MLO mammogram of the right breast. Patient age 53.
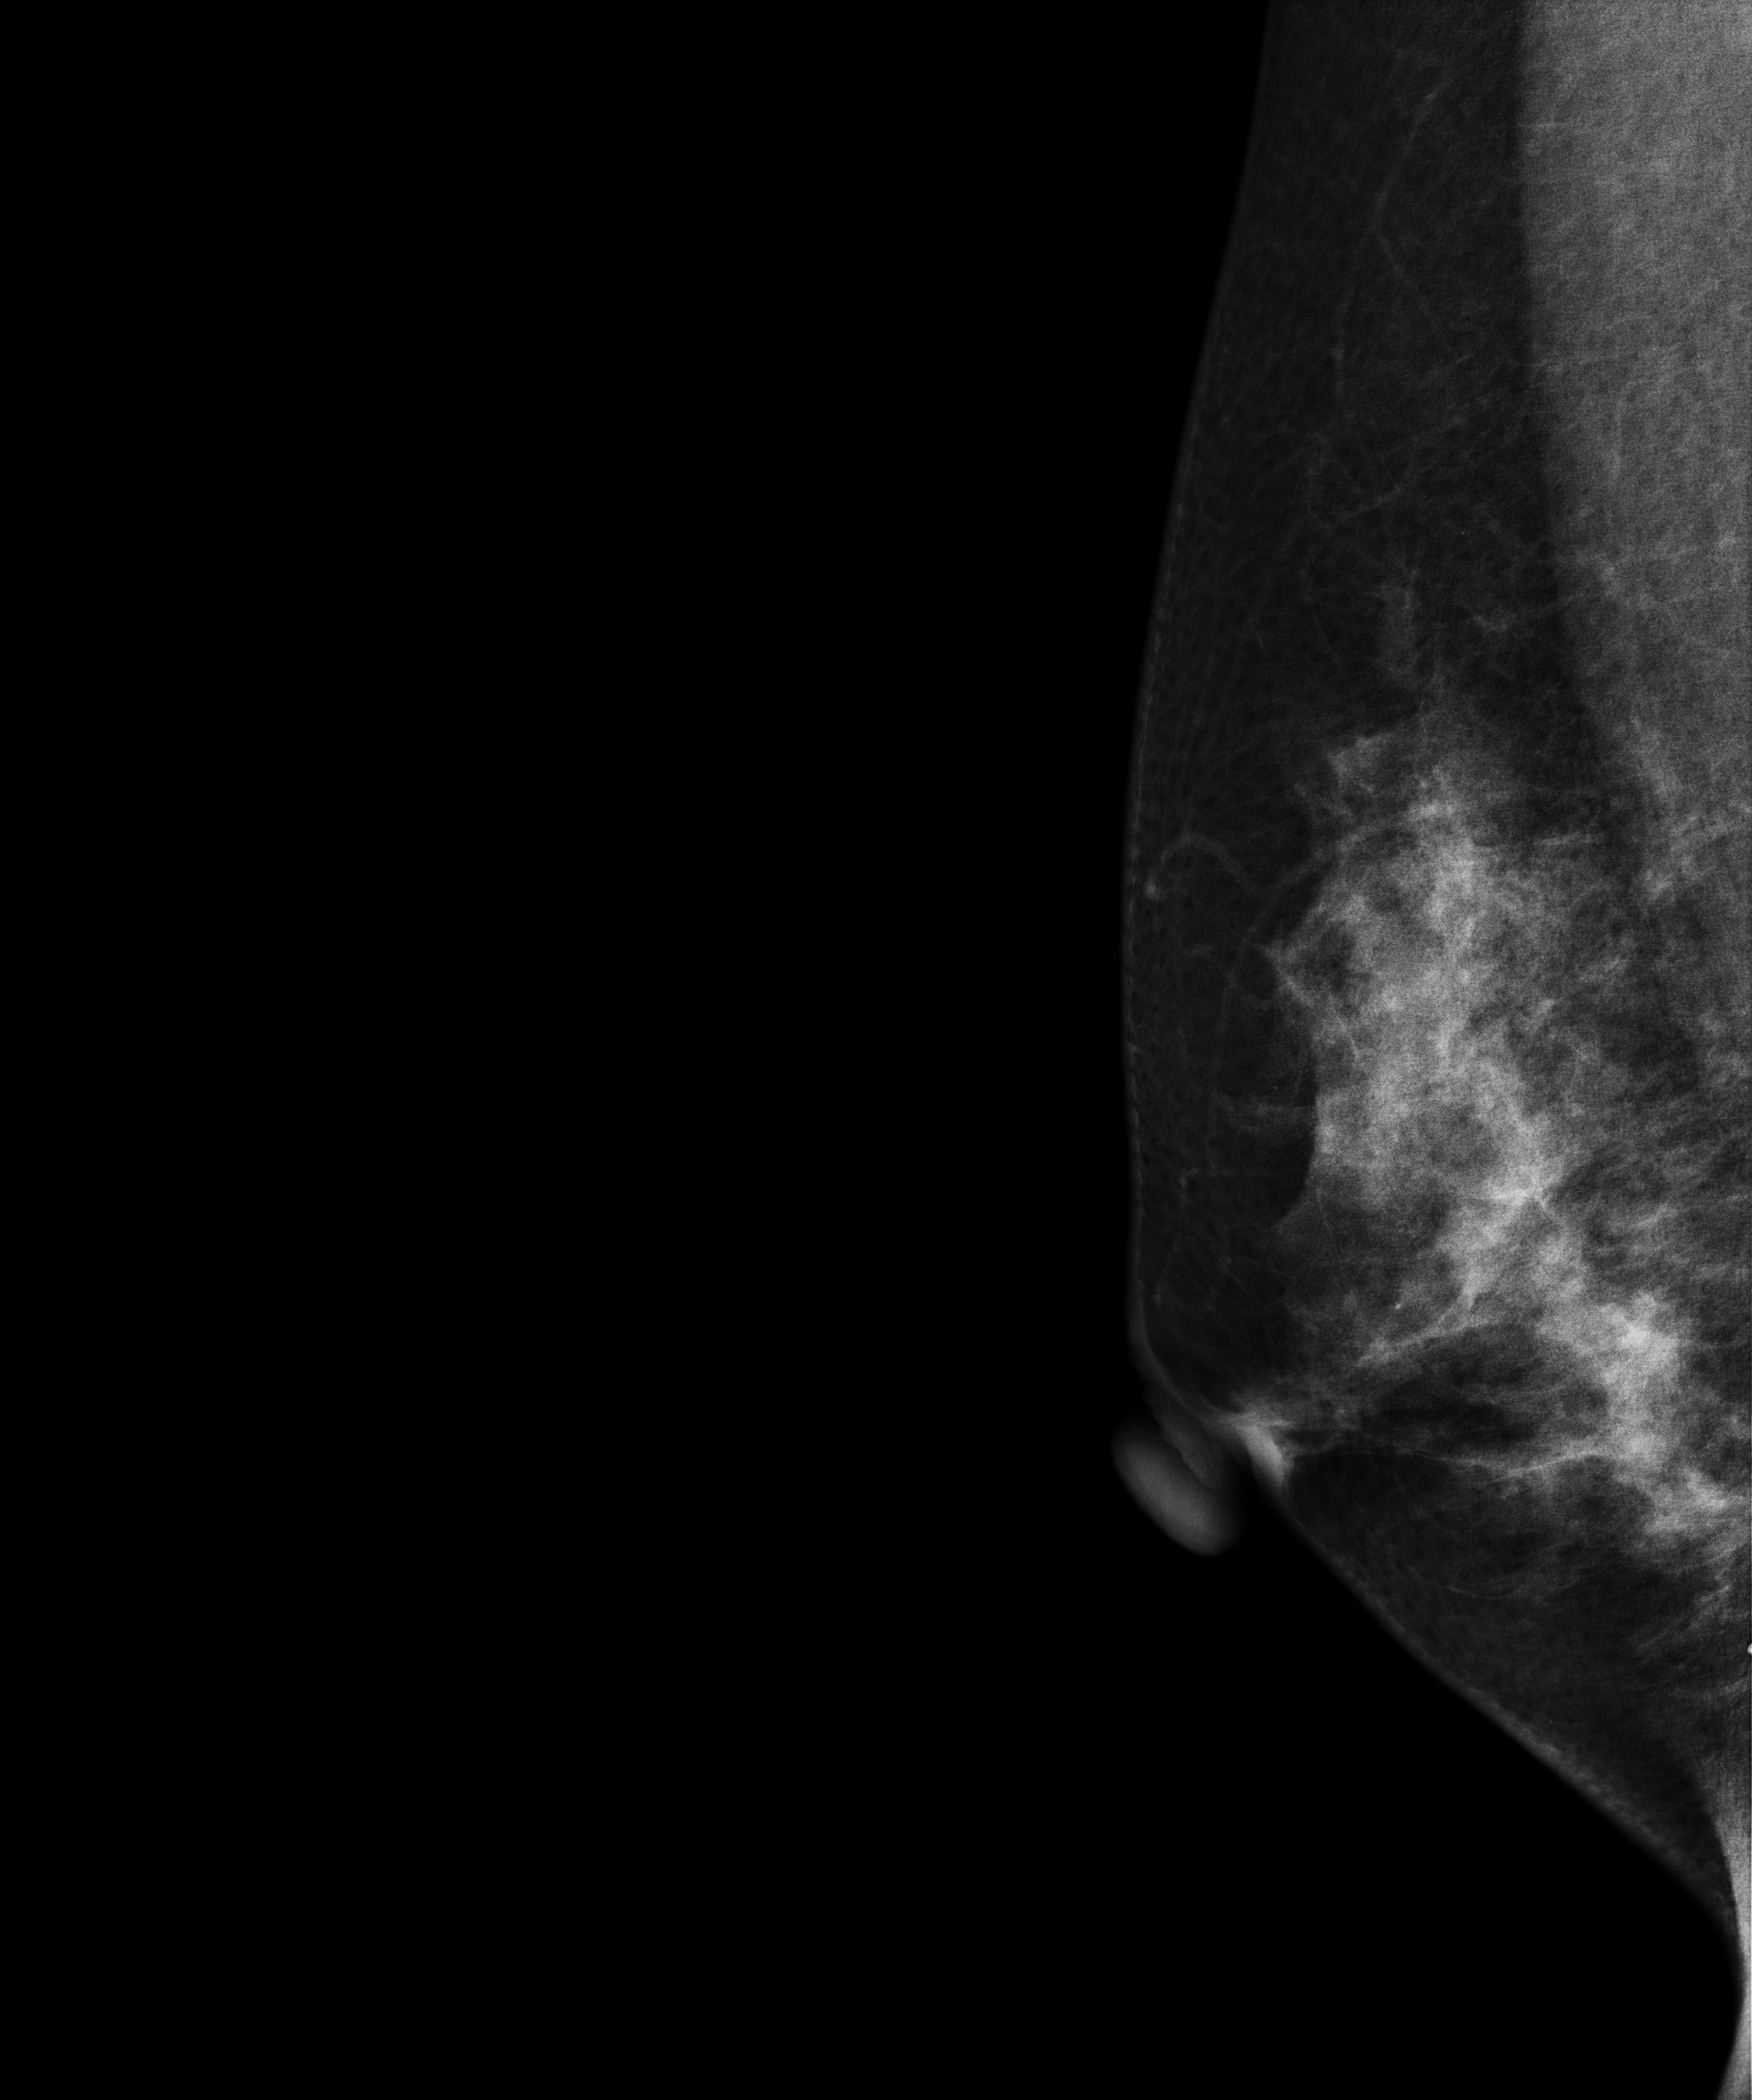
Contralateral breast — no documented abnormality on this side.